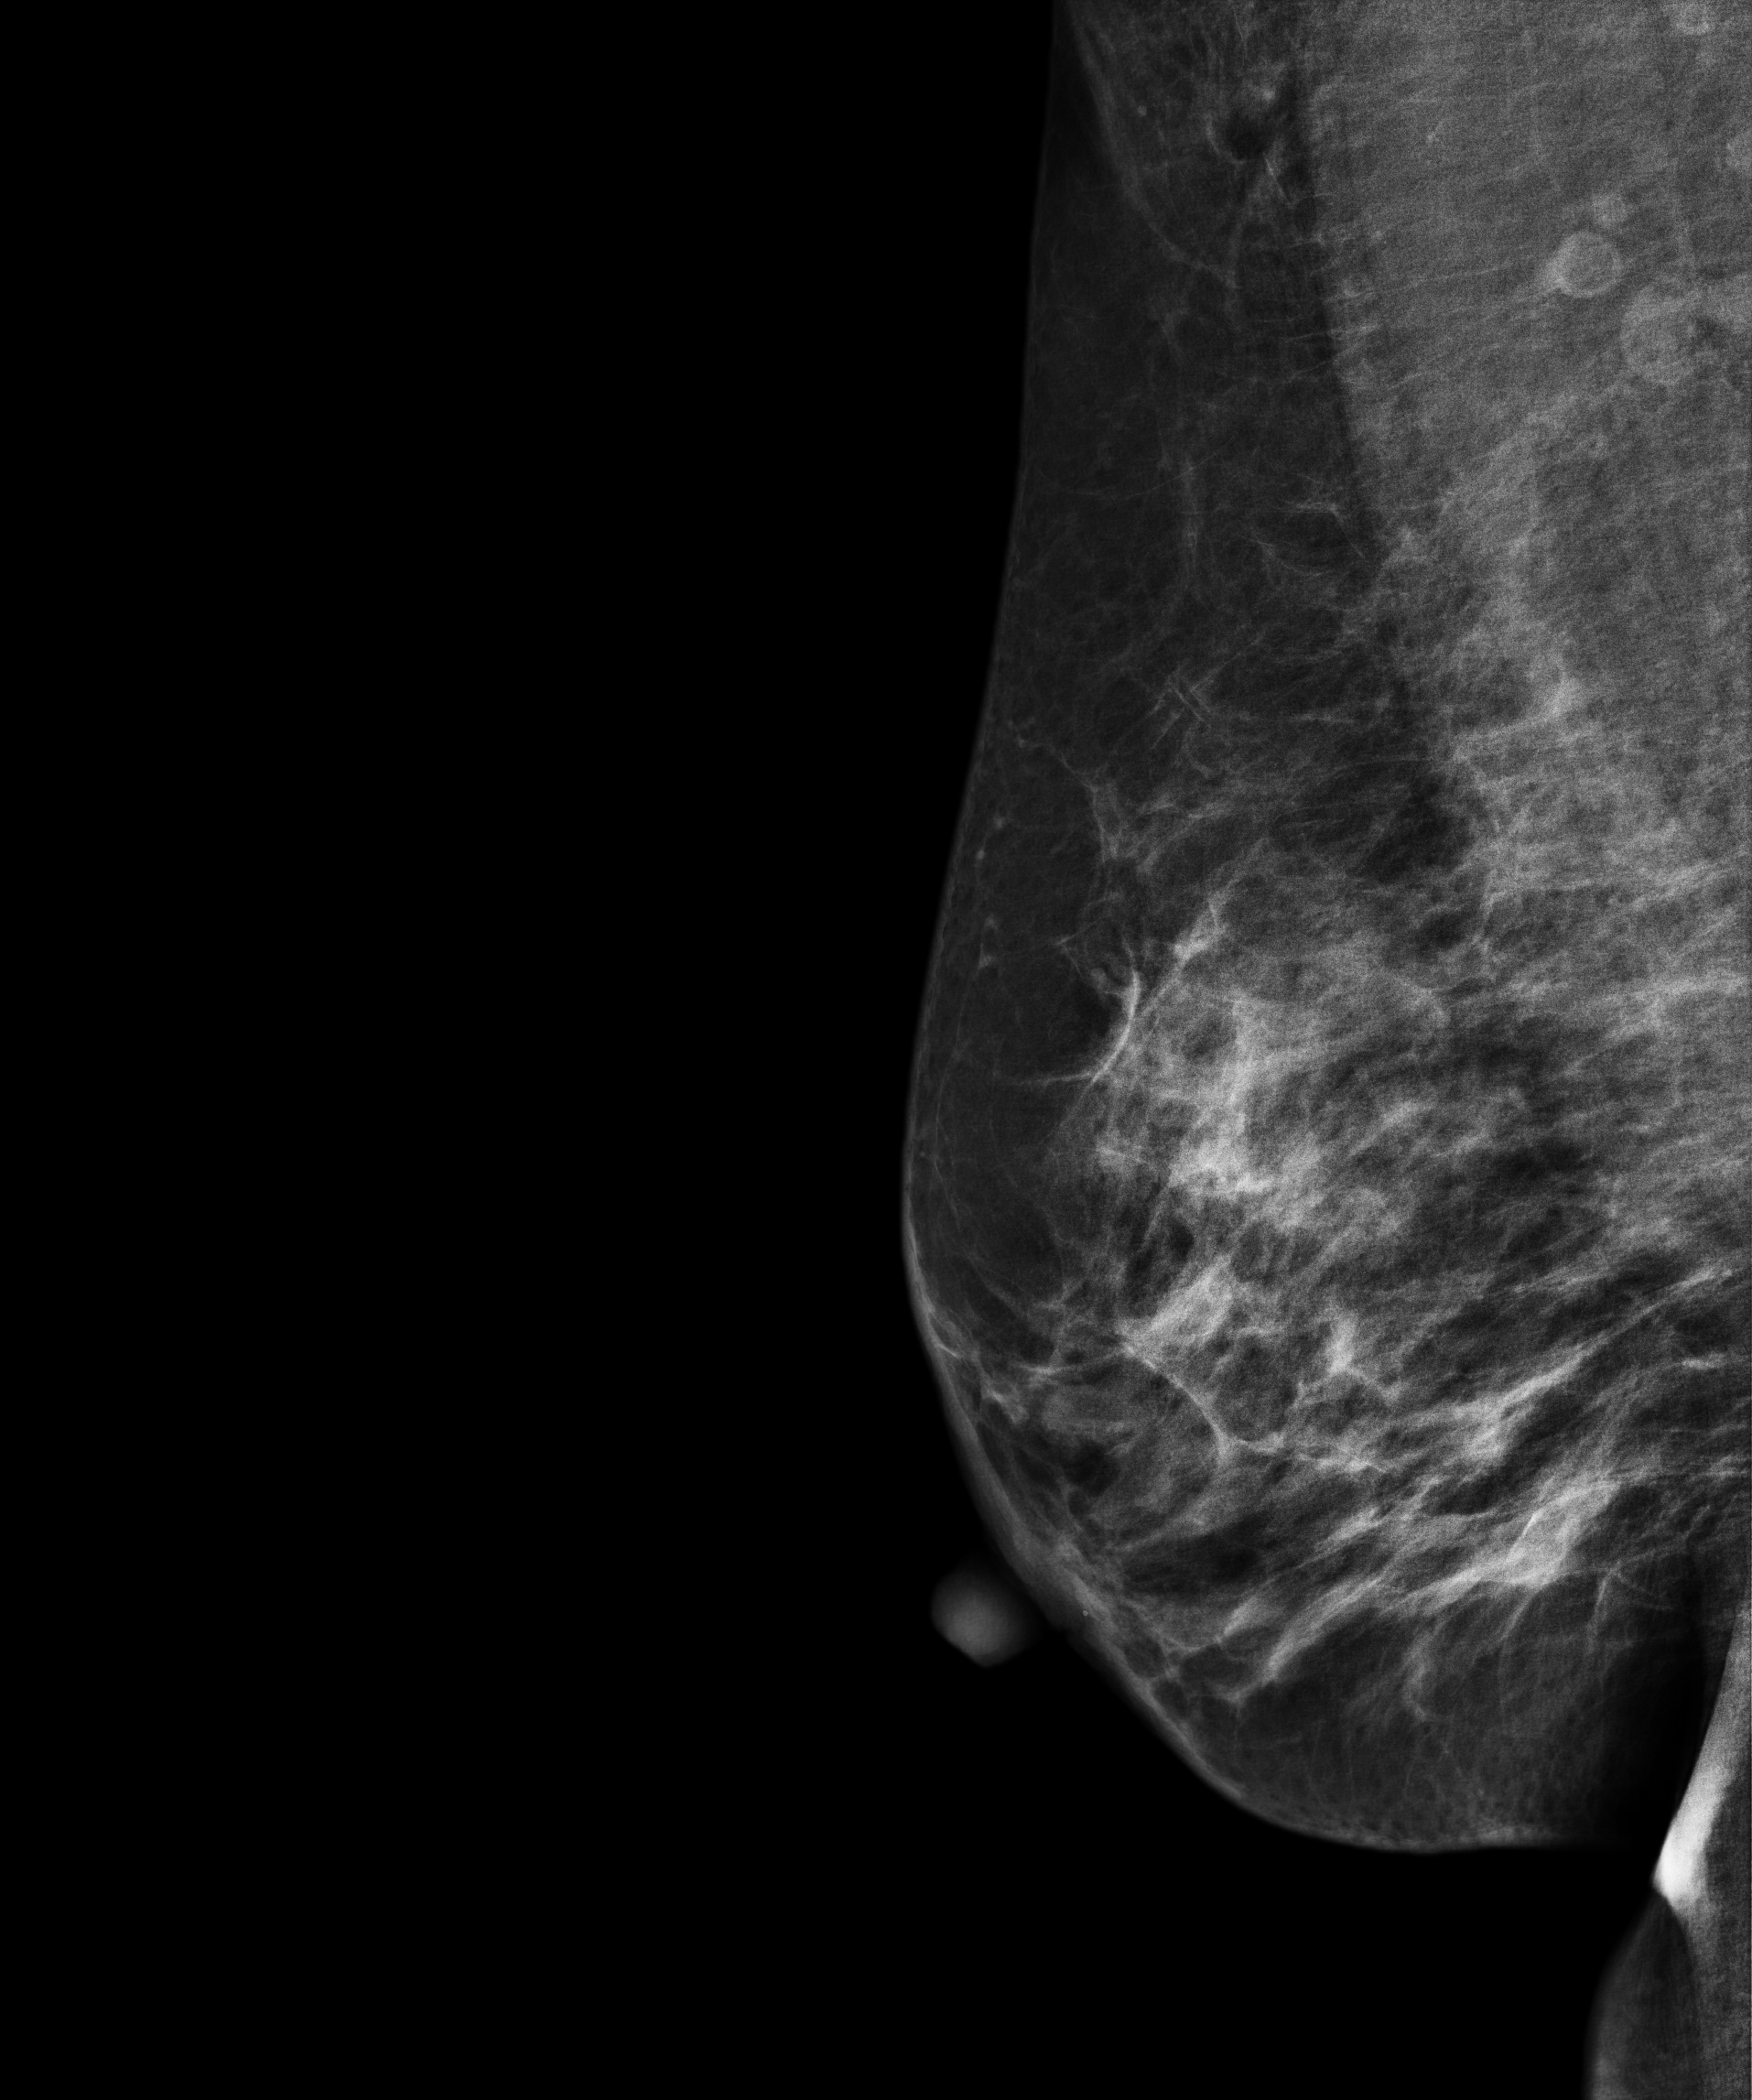
Mammogram — right MLO. 49-year-old patient.
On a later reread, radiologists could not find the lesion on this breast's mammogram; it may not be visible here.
This breast has a mass, pathology-confirmed benign.